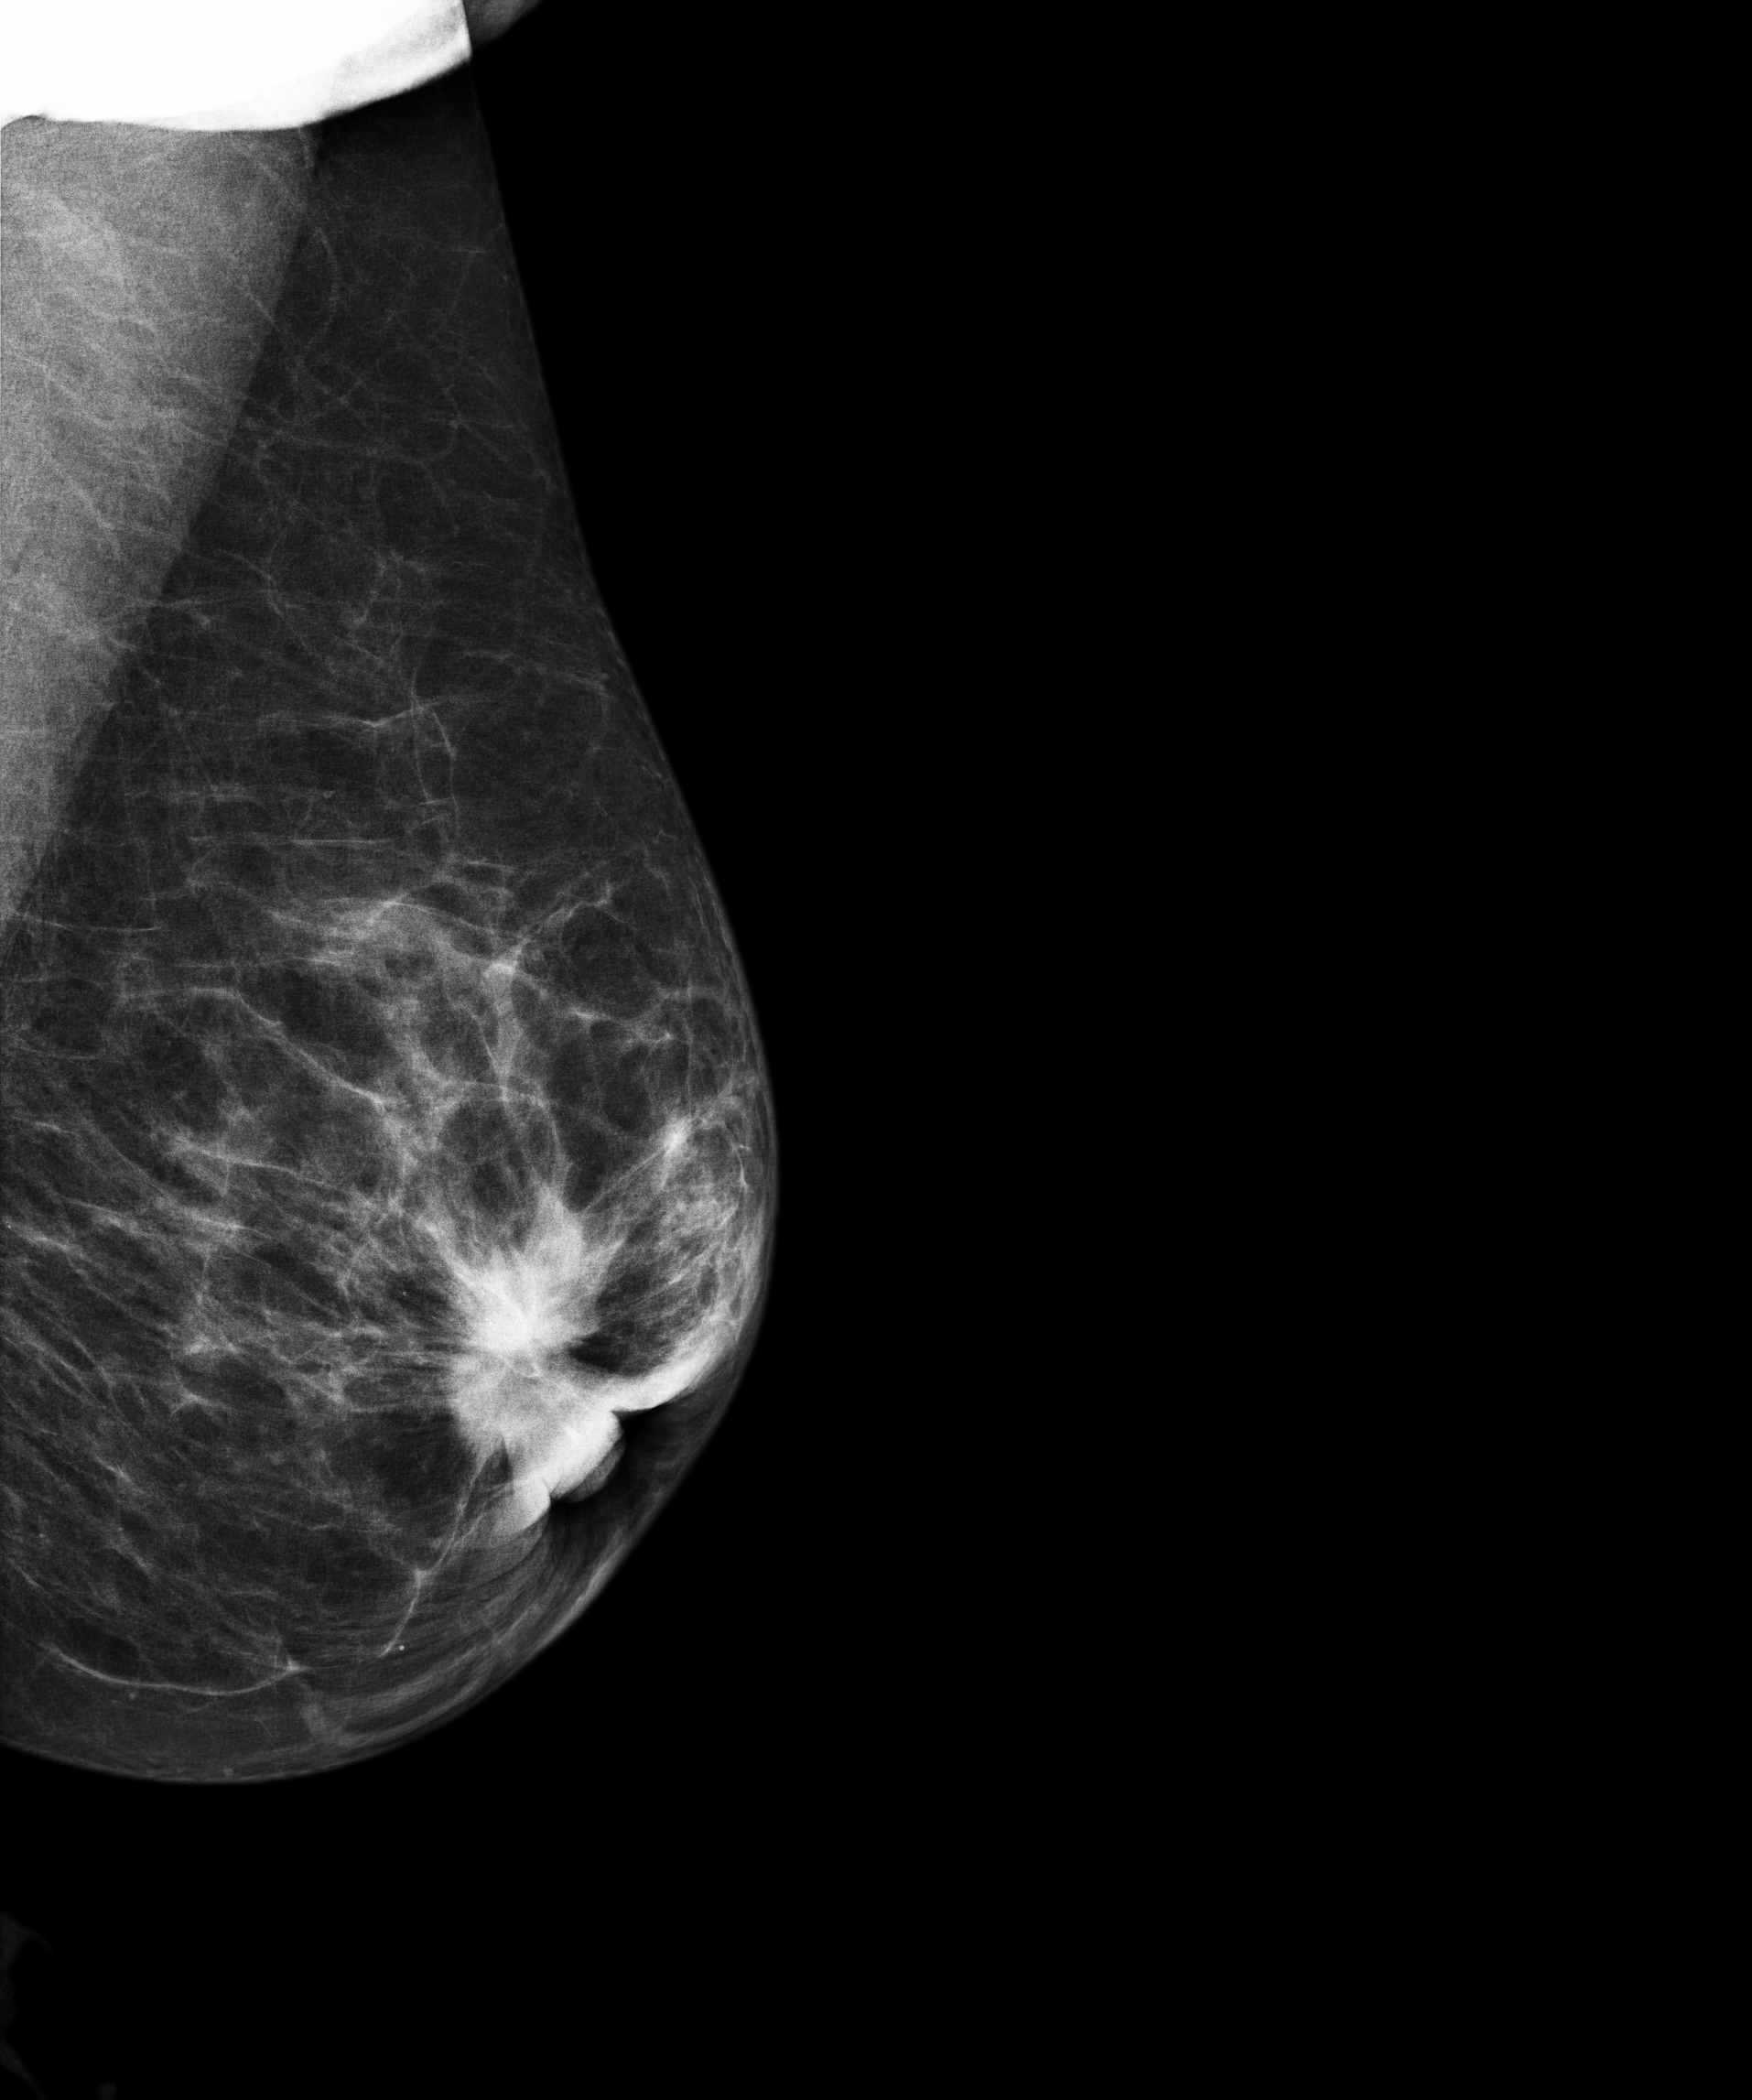
Digital mammography. Left breast, medio-lateral oblique projection. 71-year-old patient.
This breast has a mass, biopsy-confirmed malignant.